Medio-lateral oblique mammogram of the left breast. Patient age 82.
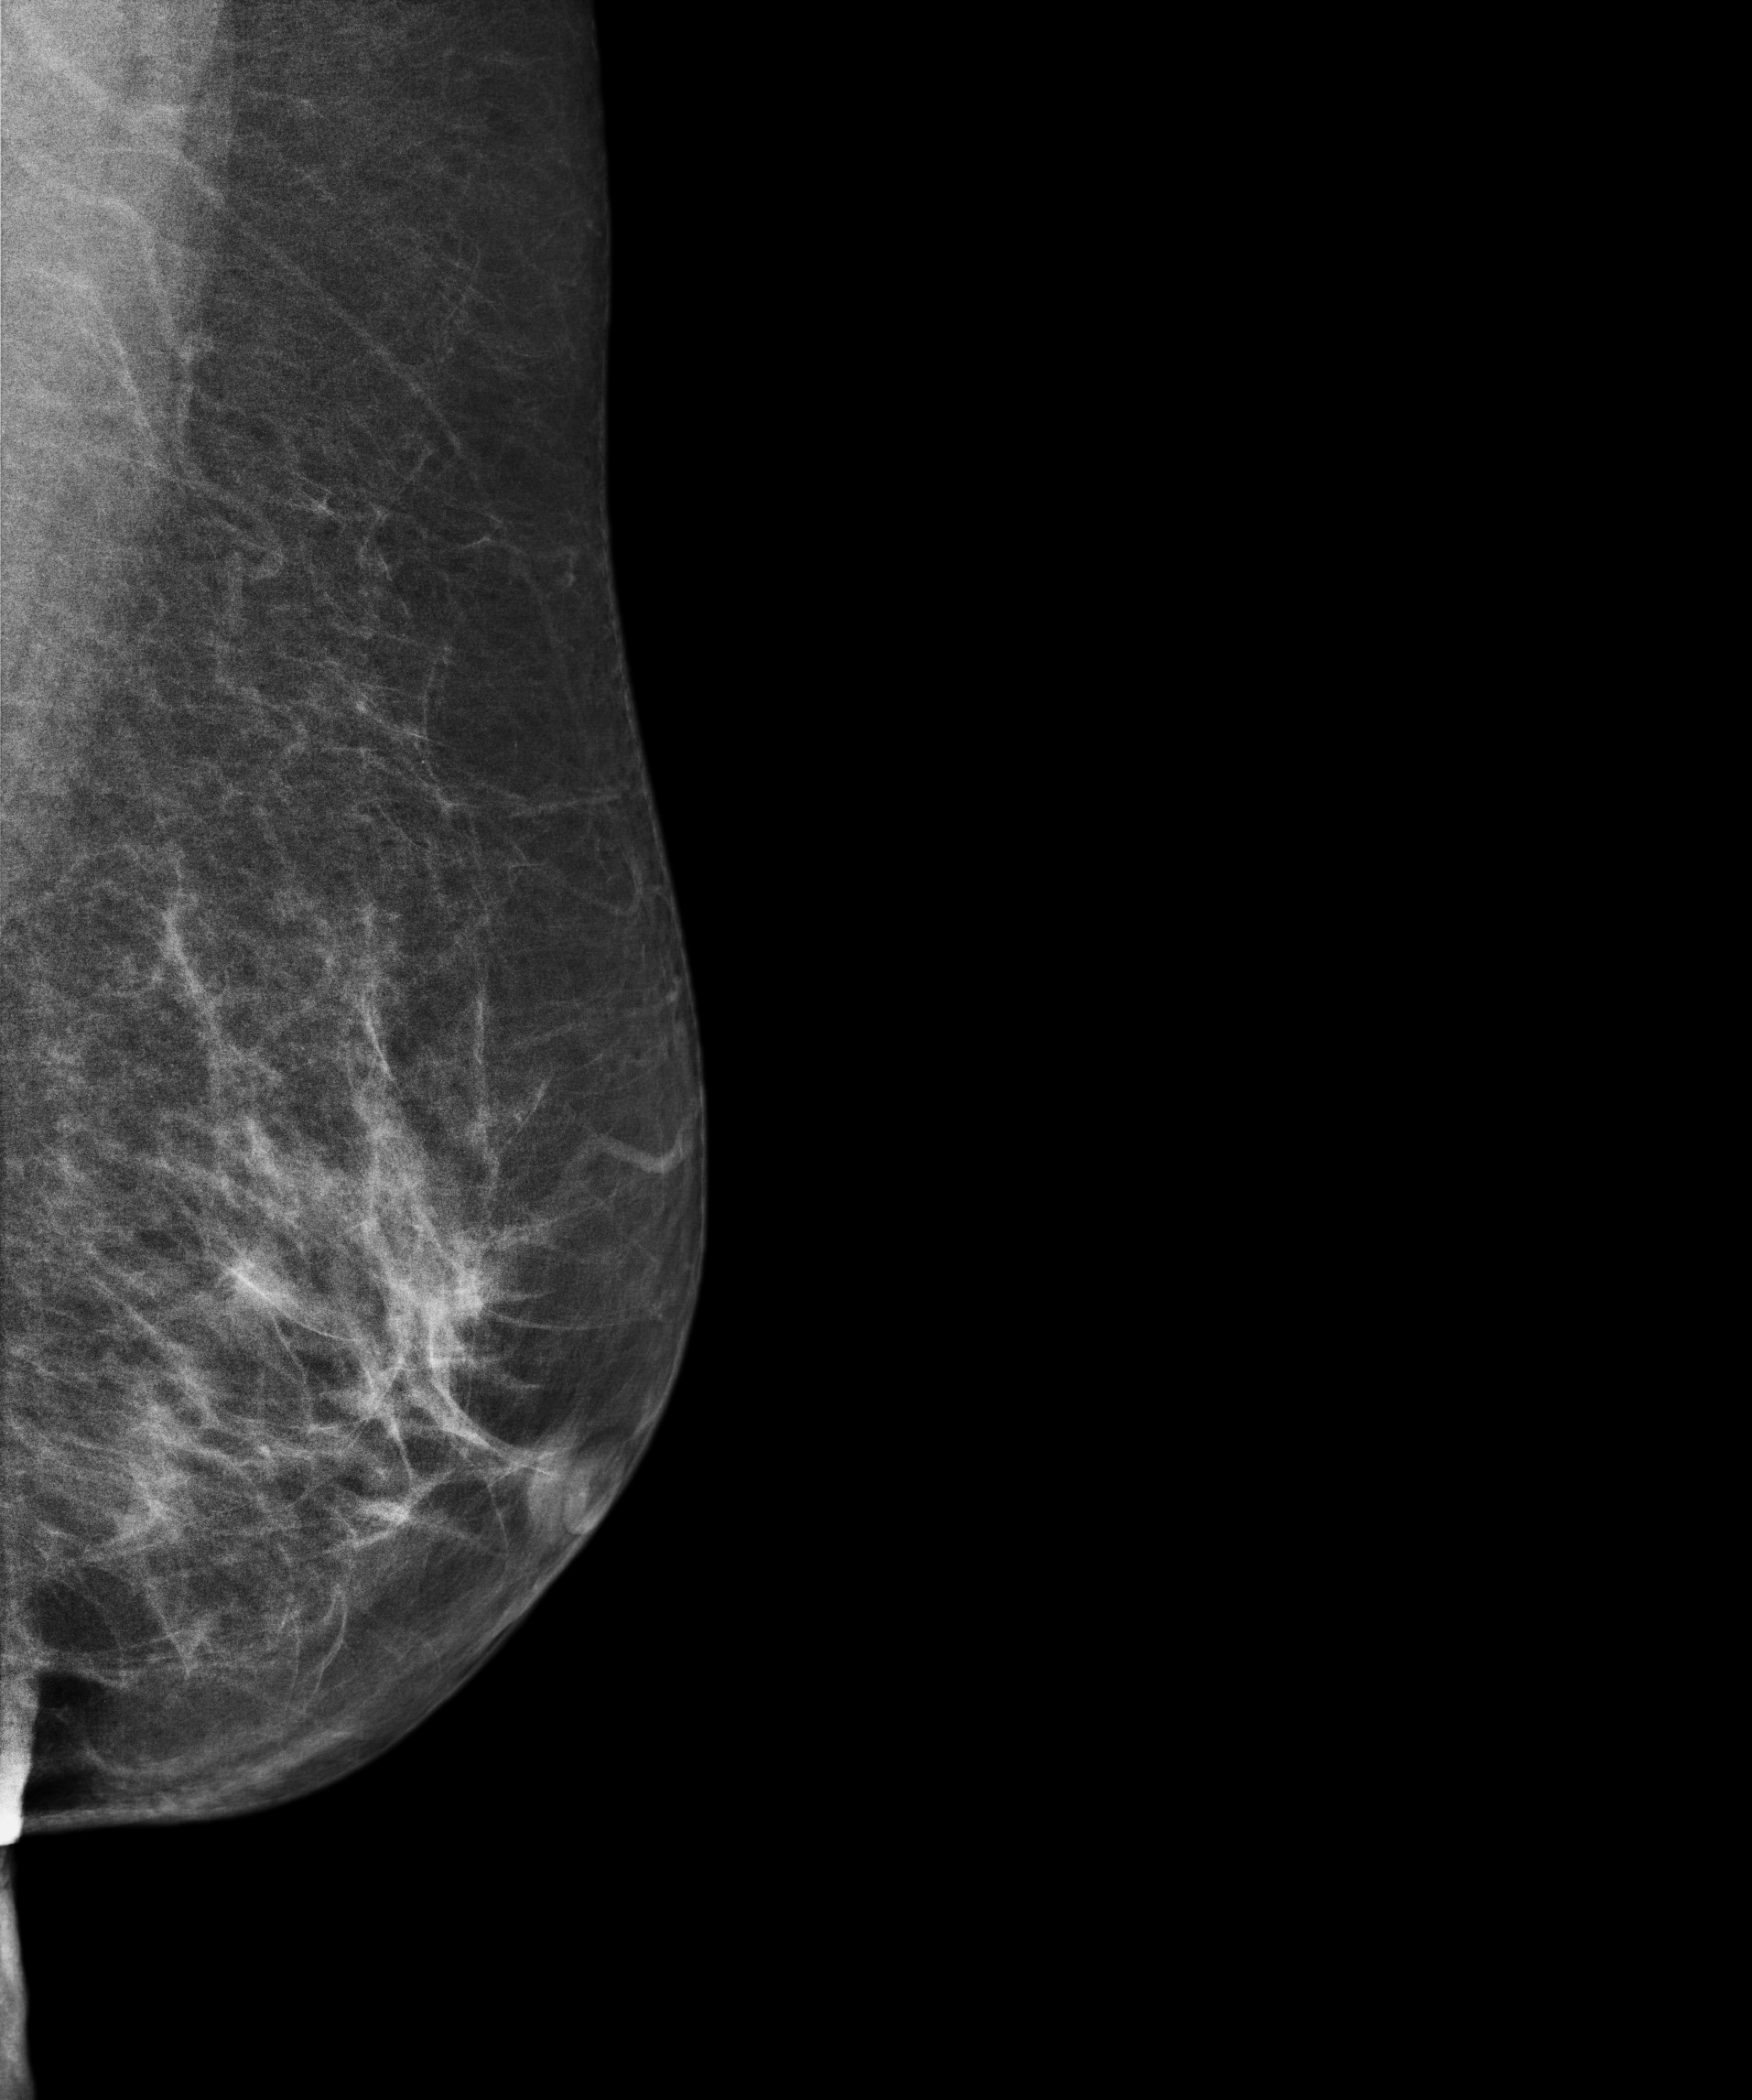
Contralateral breast — no documented abnormality on this side.